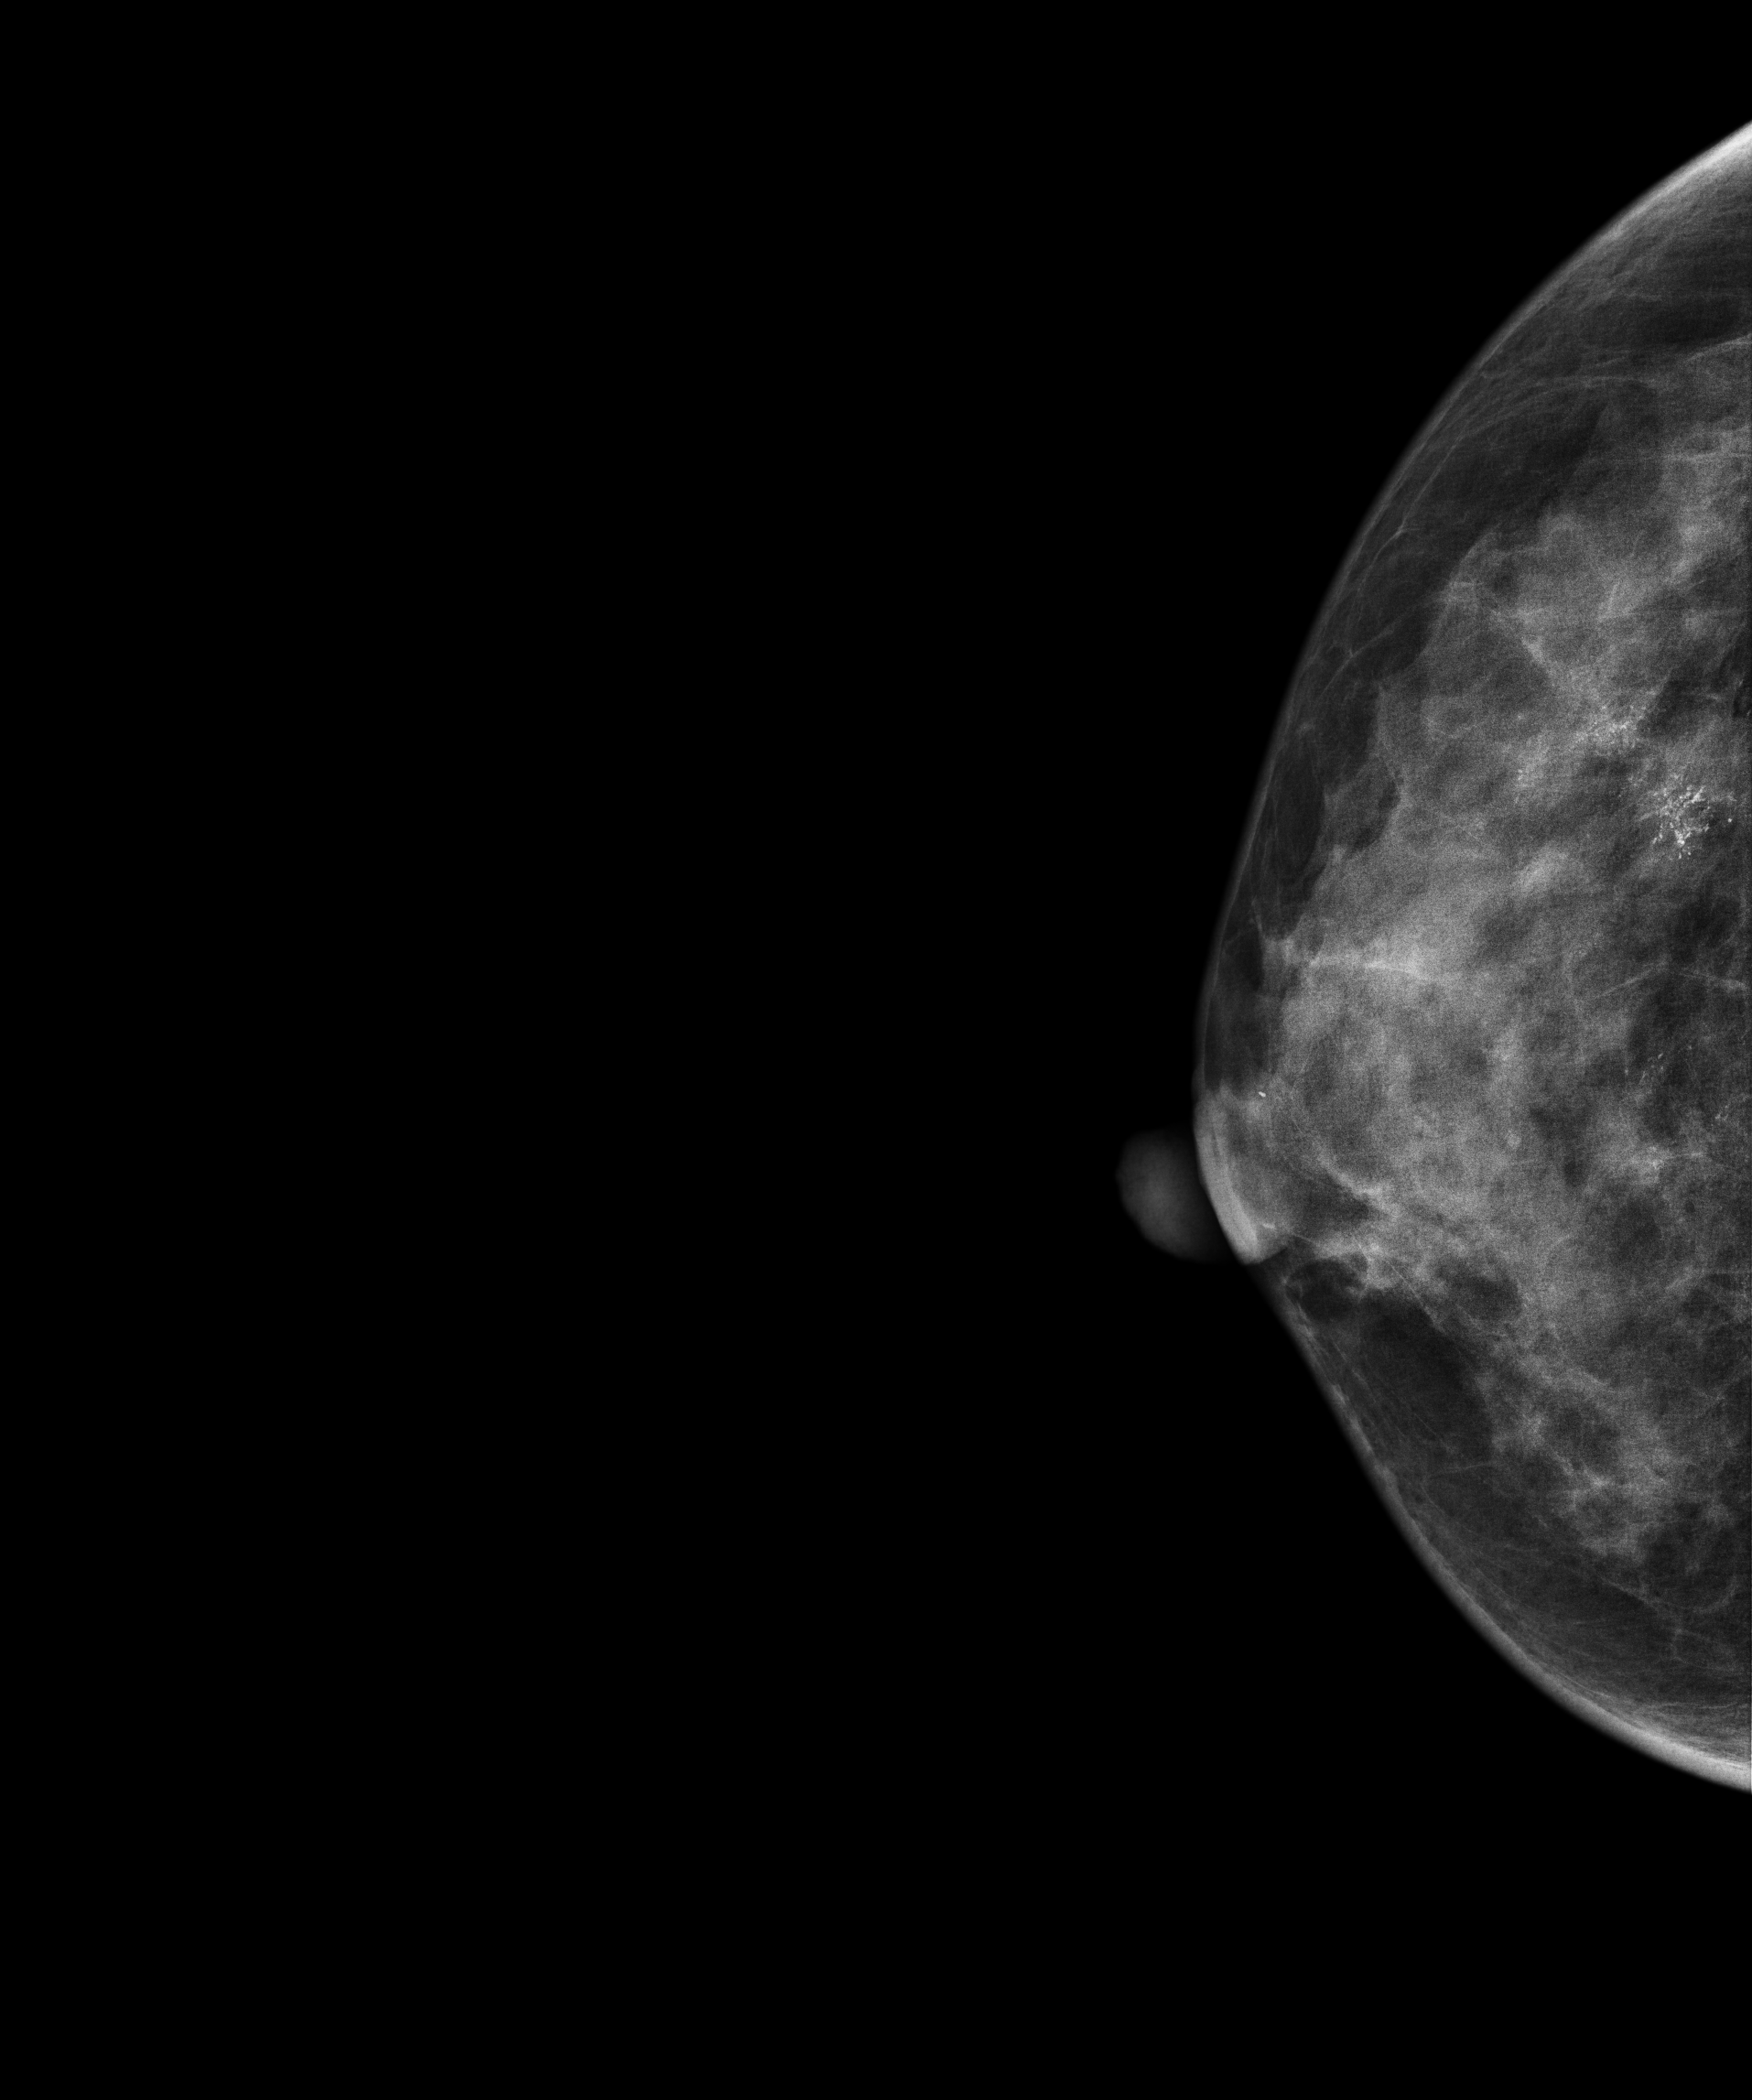
Mammogram — right cranio-caudal. 39-year-old patient.
This breast has calcifications, histologically confirmed malignant. Molecular subtype: luminal B.